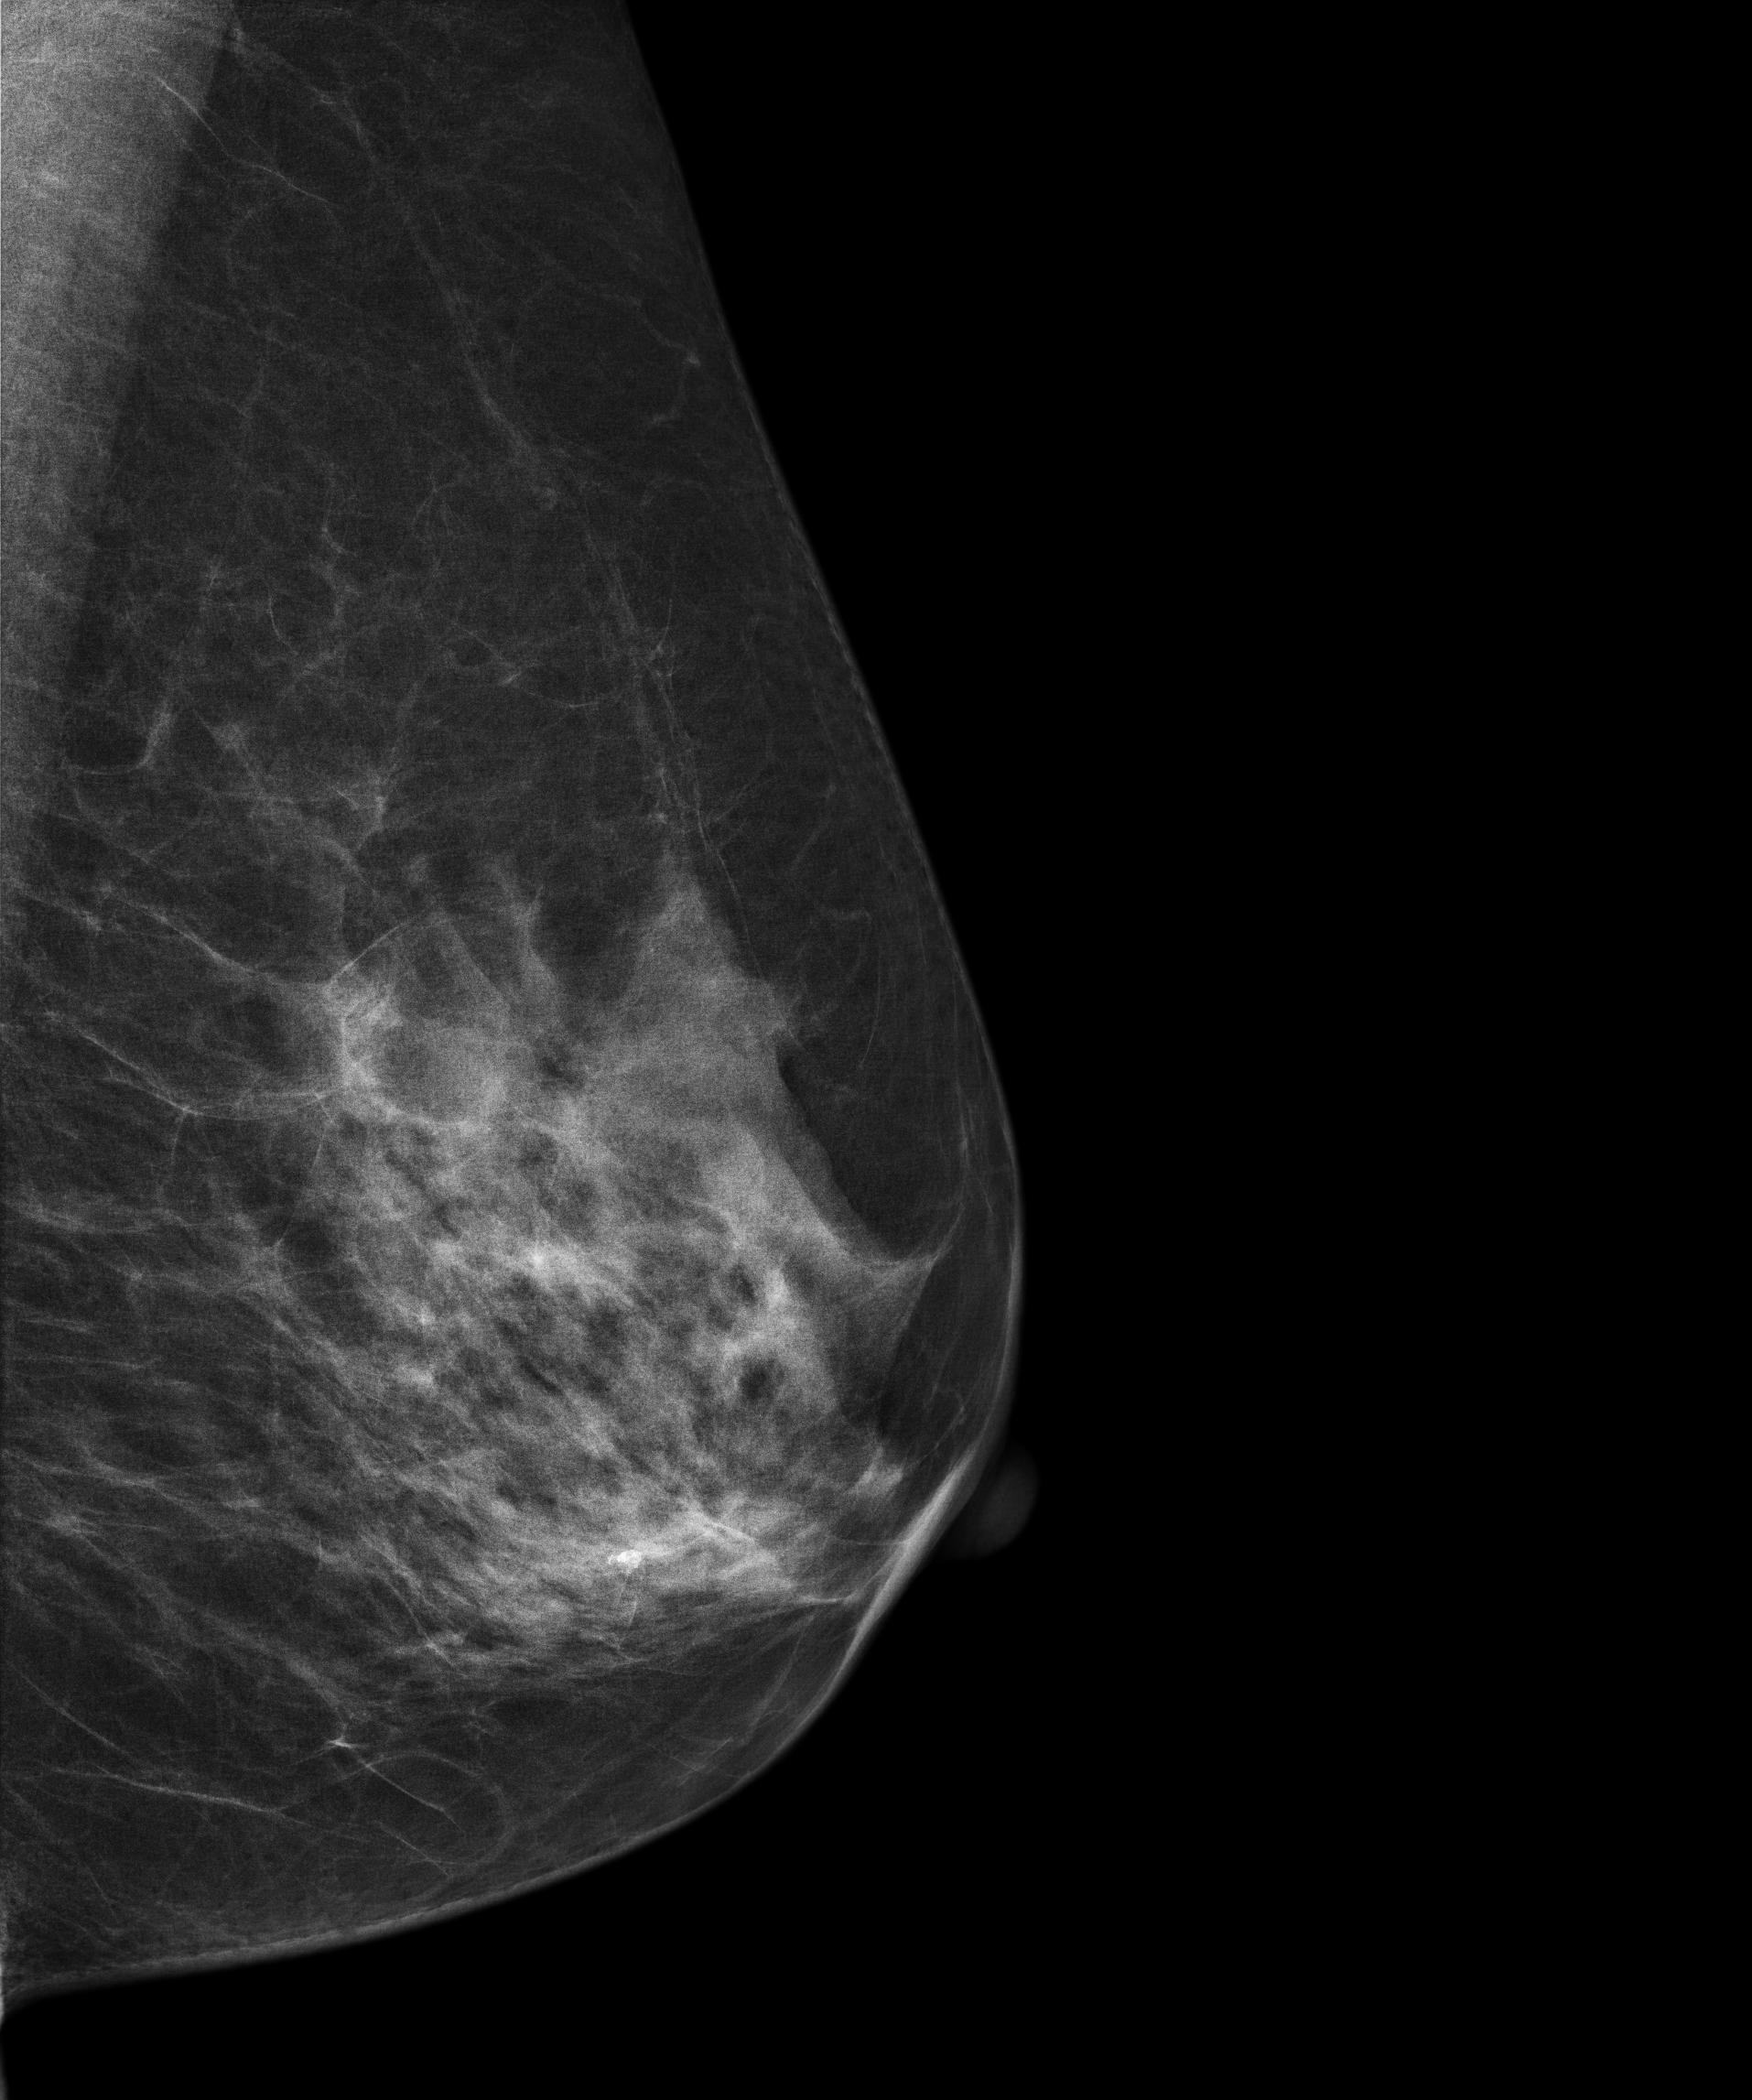
Mammogram — left medio-lateral oblique. Patient age 56.
Contralateral breast — no documented abnormality on this side.